Mammogram — right CC. 61-year-old patient.
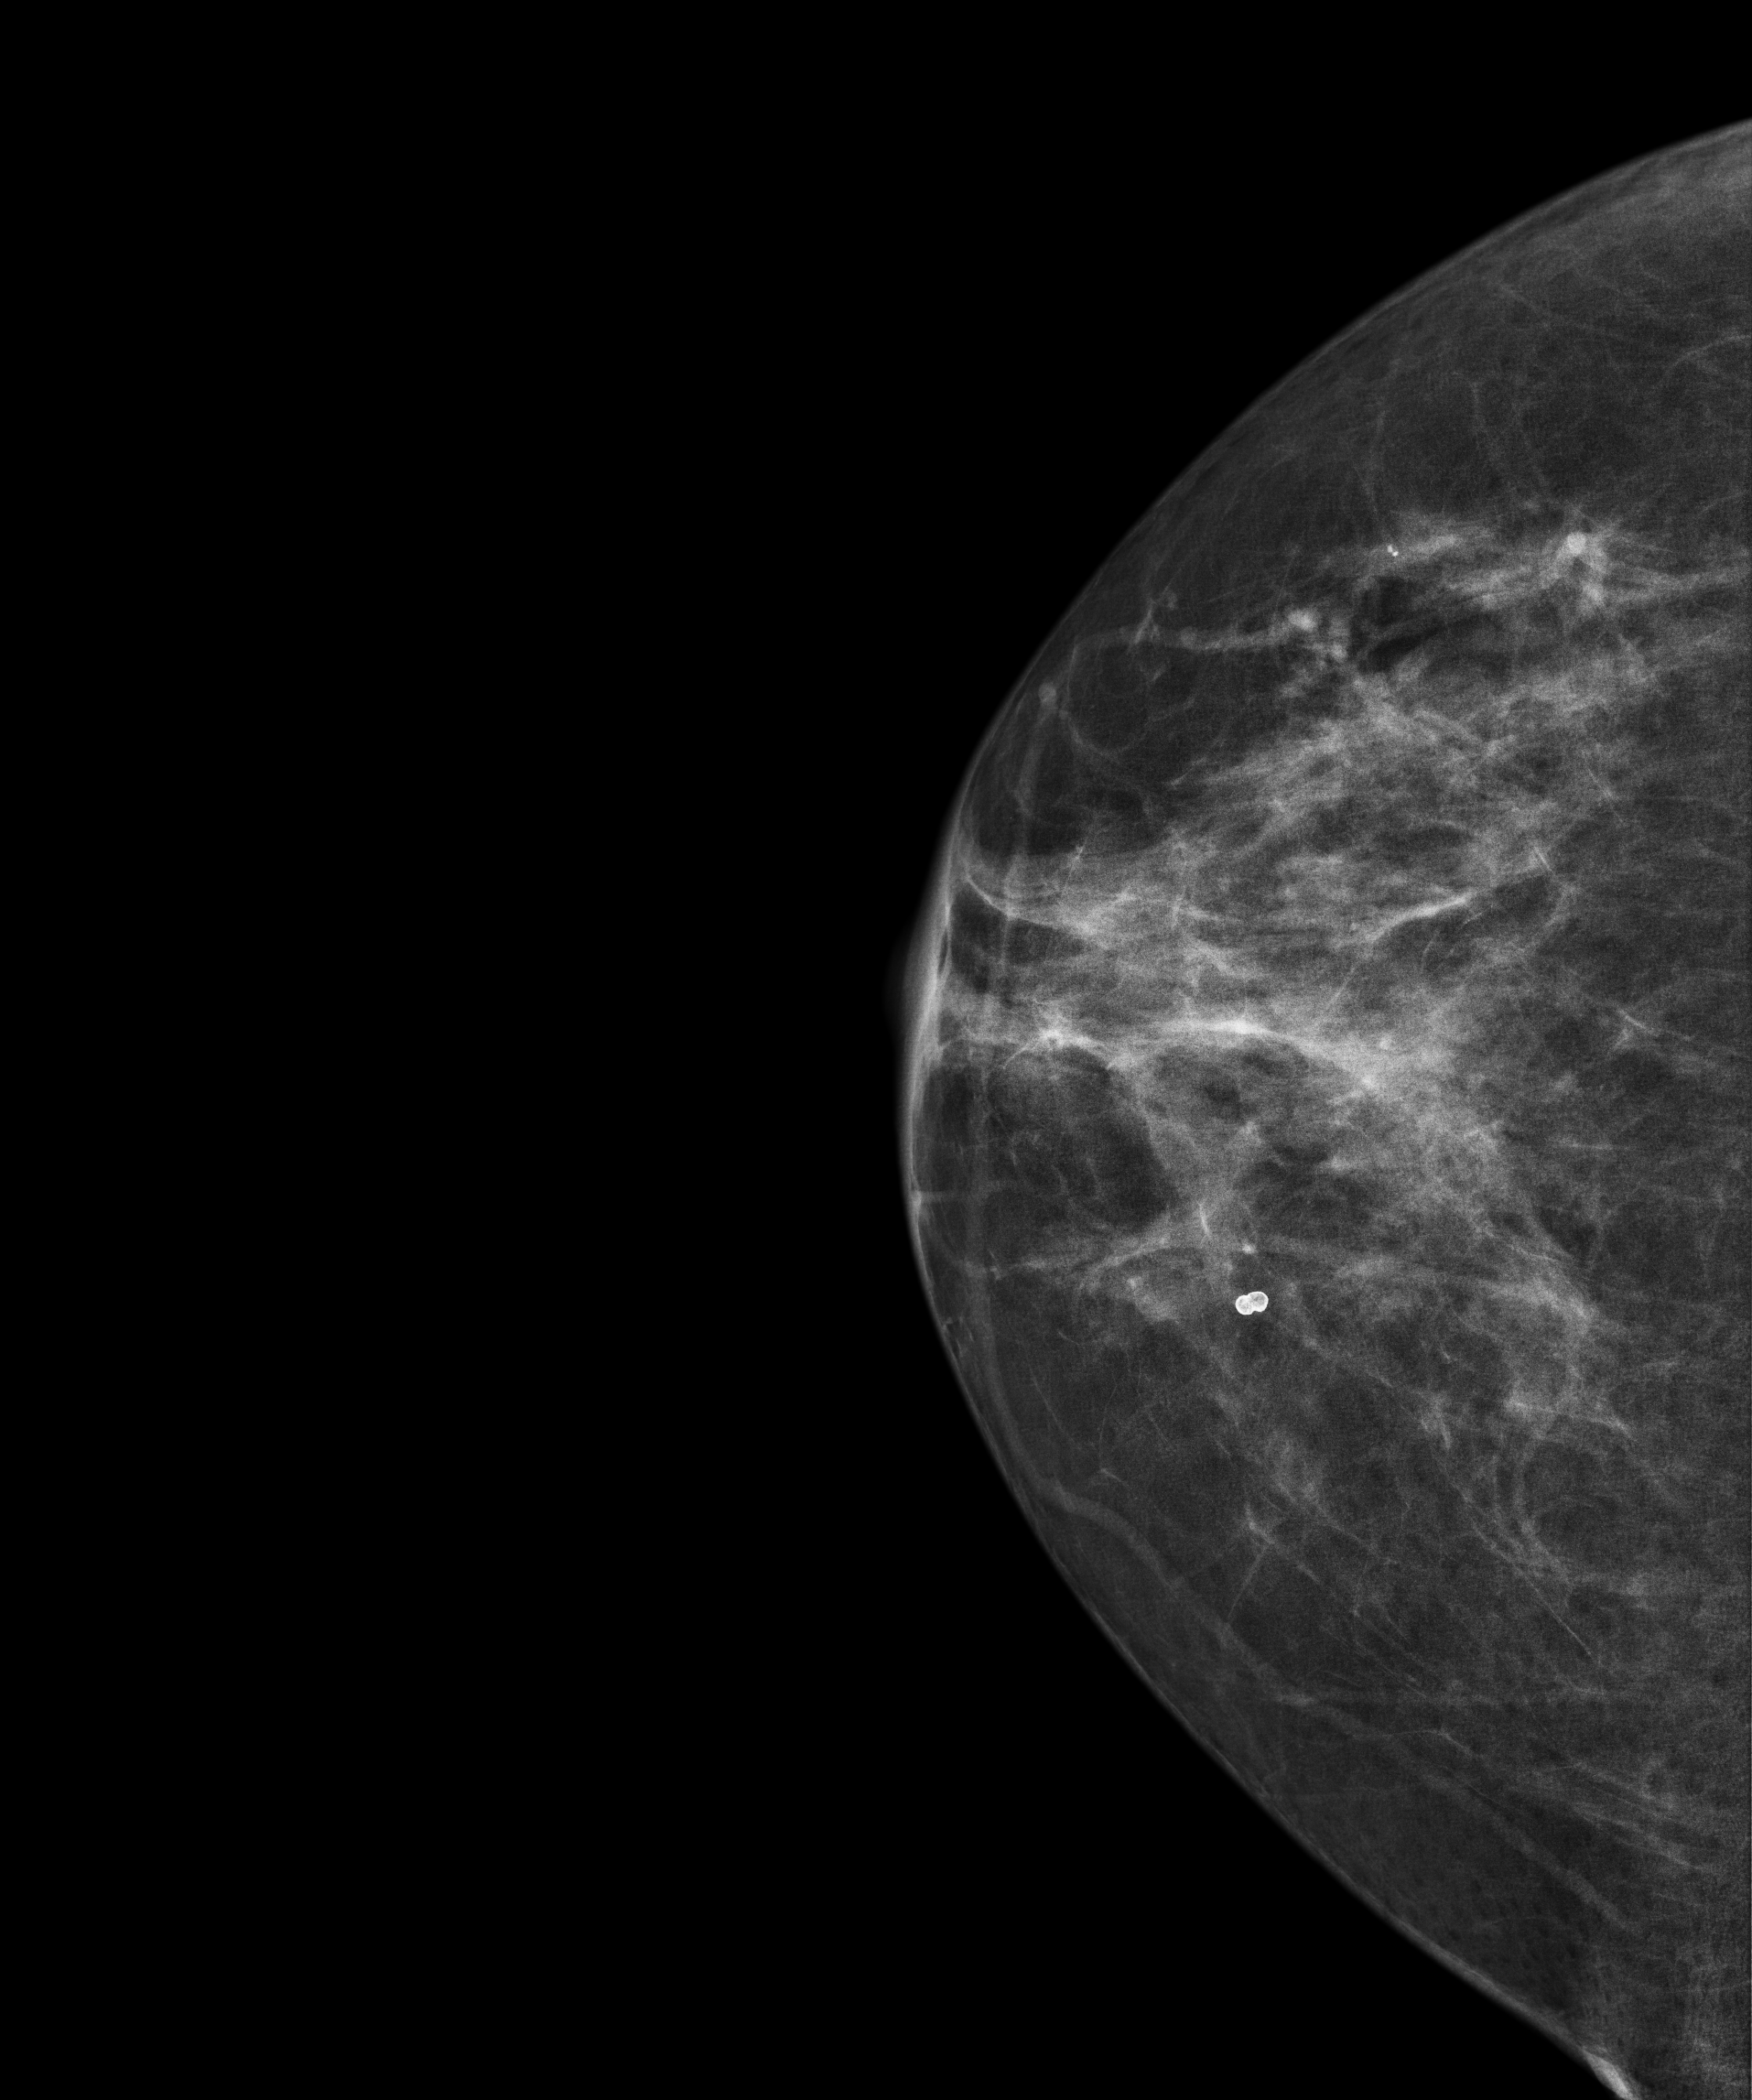
Contralateral breast — no documented abnormality on this side.